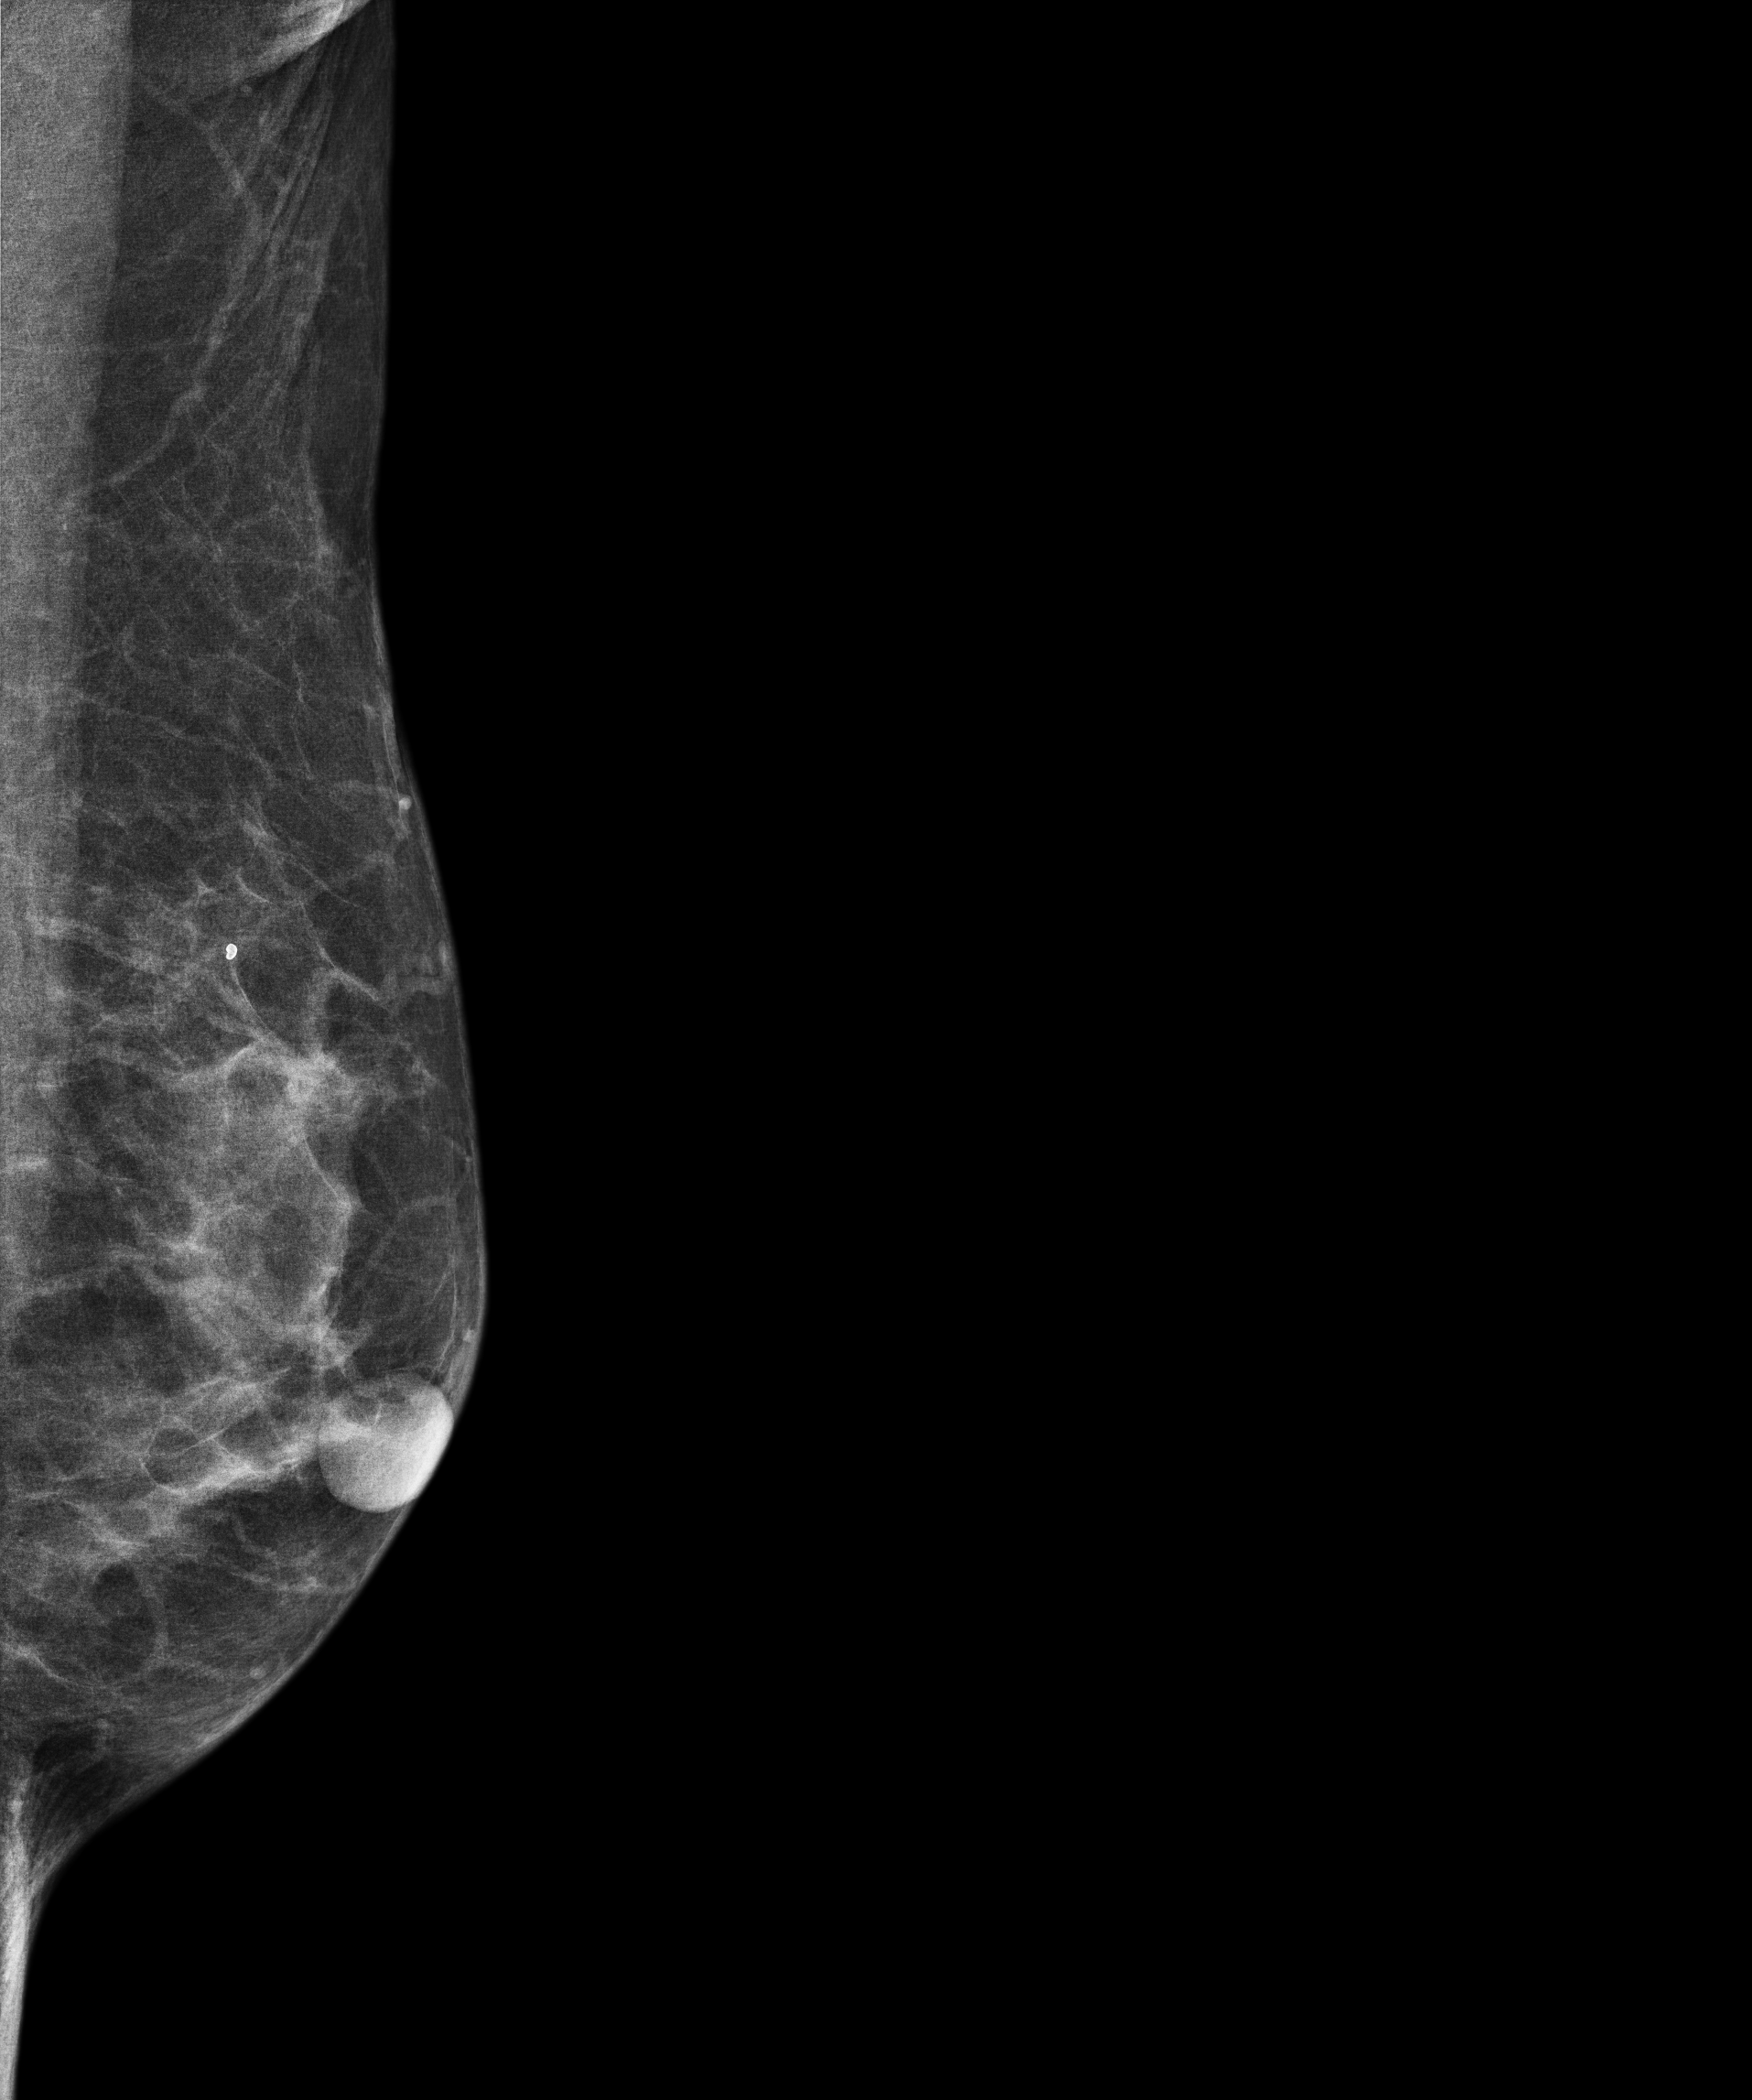
Mammogram, left breast, MLO view. 66-year-old patient.
Contralateral breast — no documented abnormality on this side.